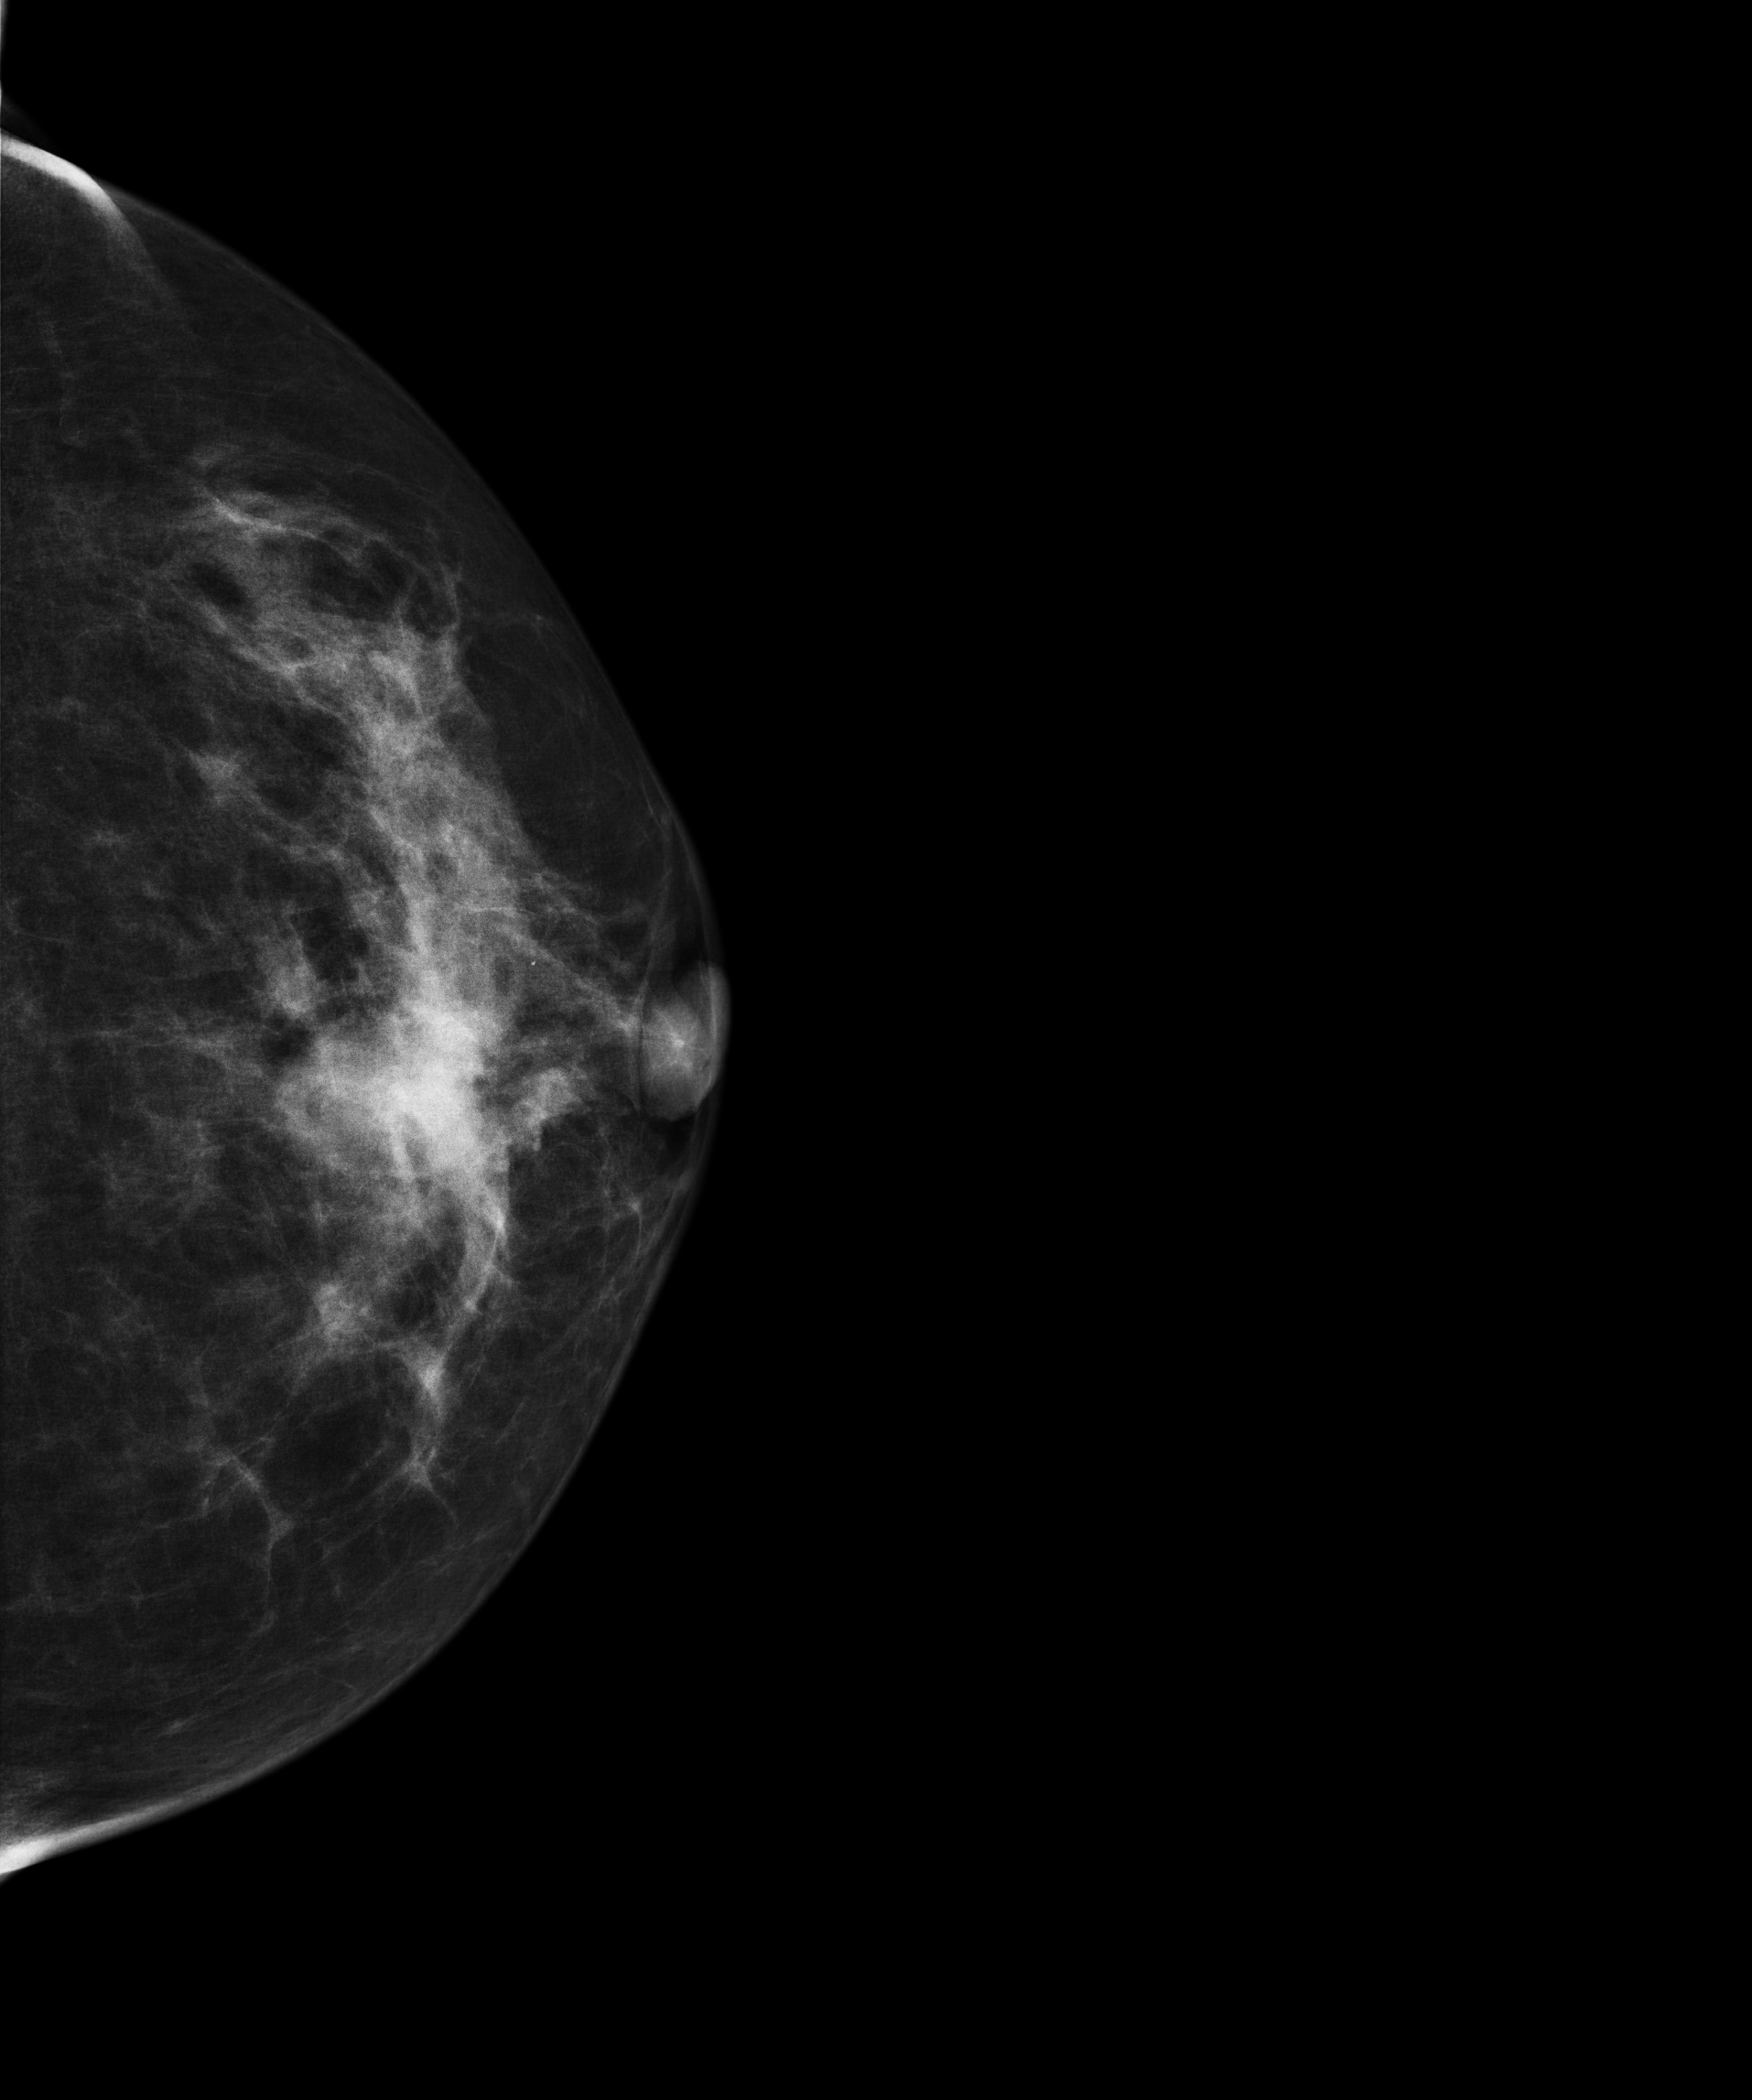
CC mammogram of the left breast. 59-year-old patient.
This breast has a mass, biopsy-proven malignant. Molecular subtype: HER2-enriched.